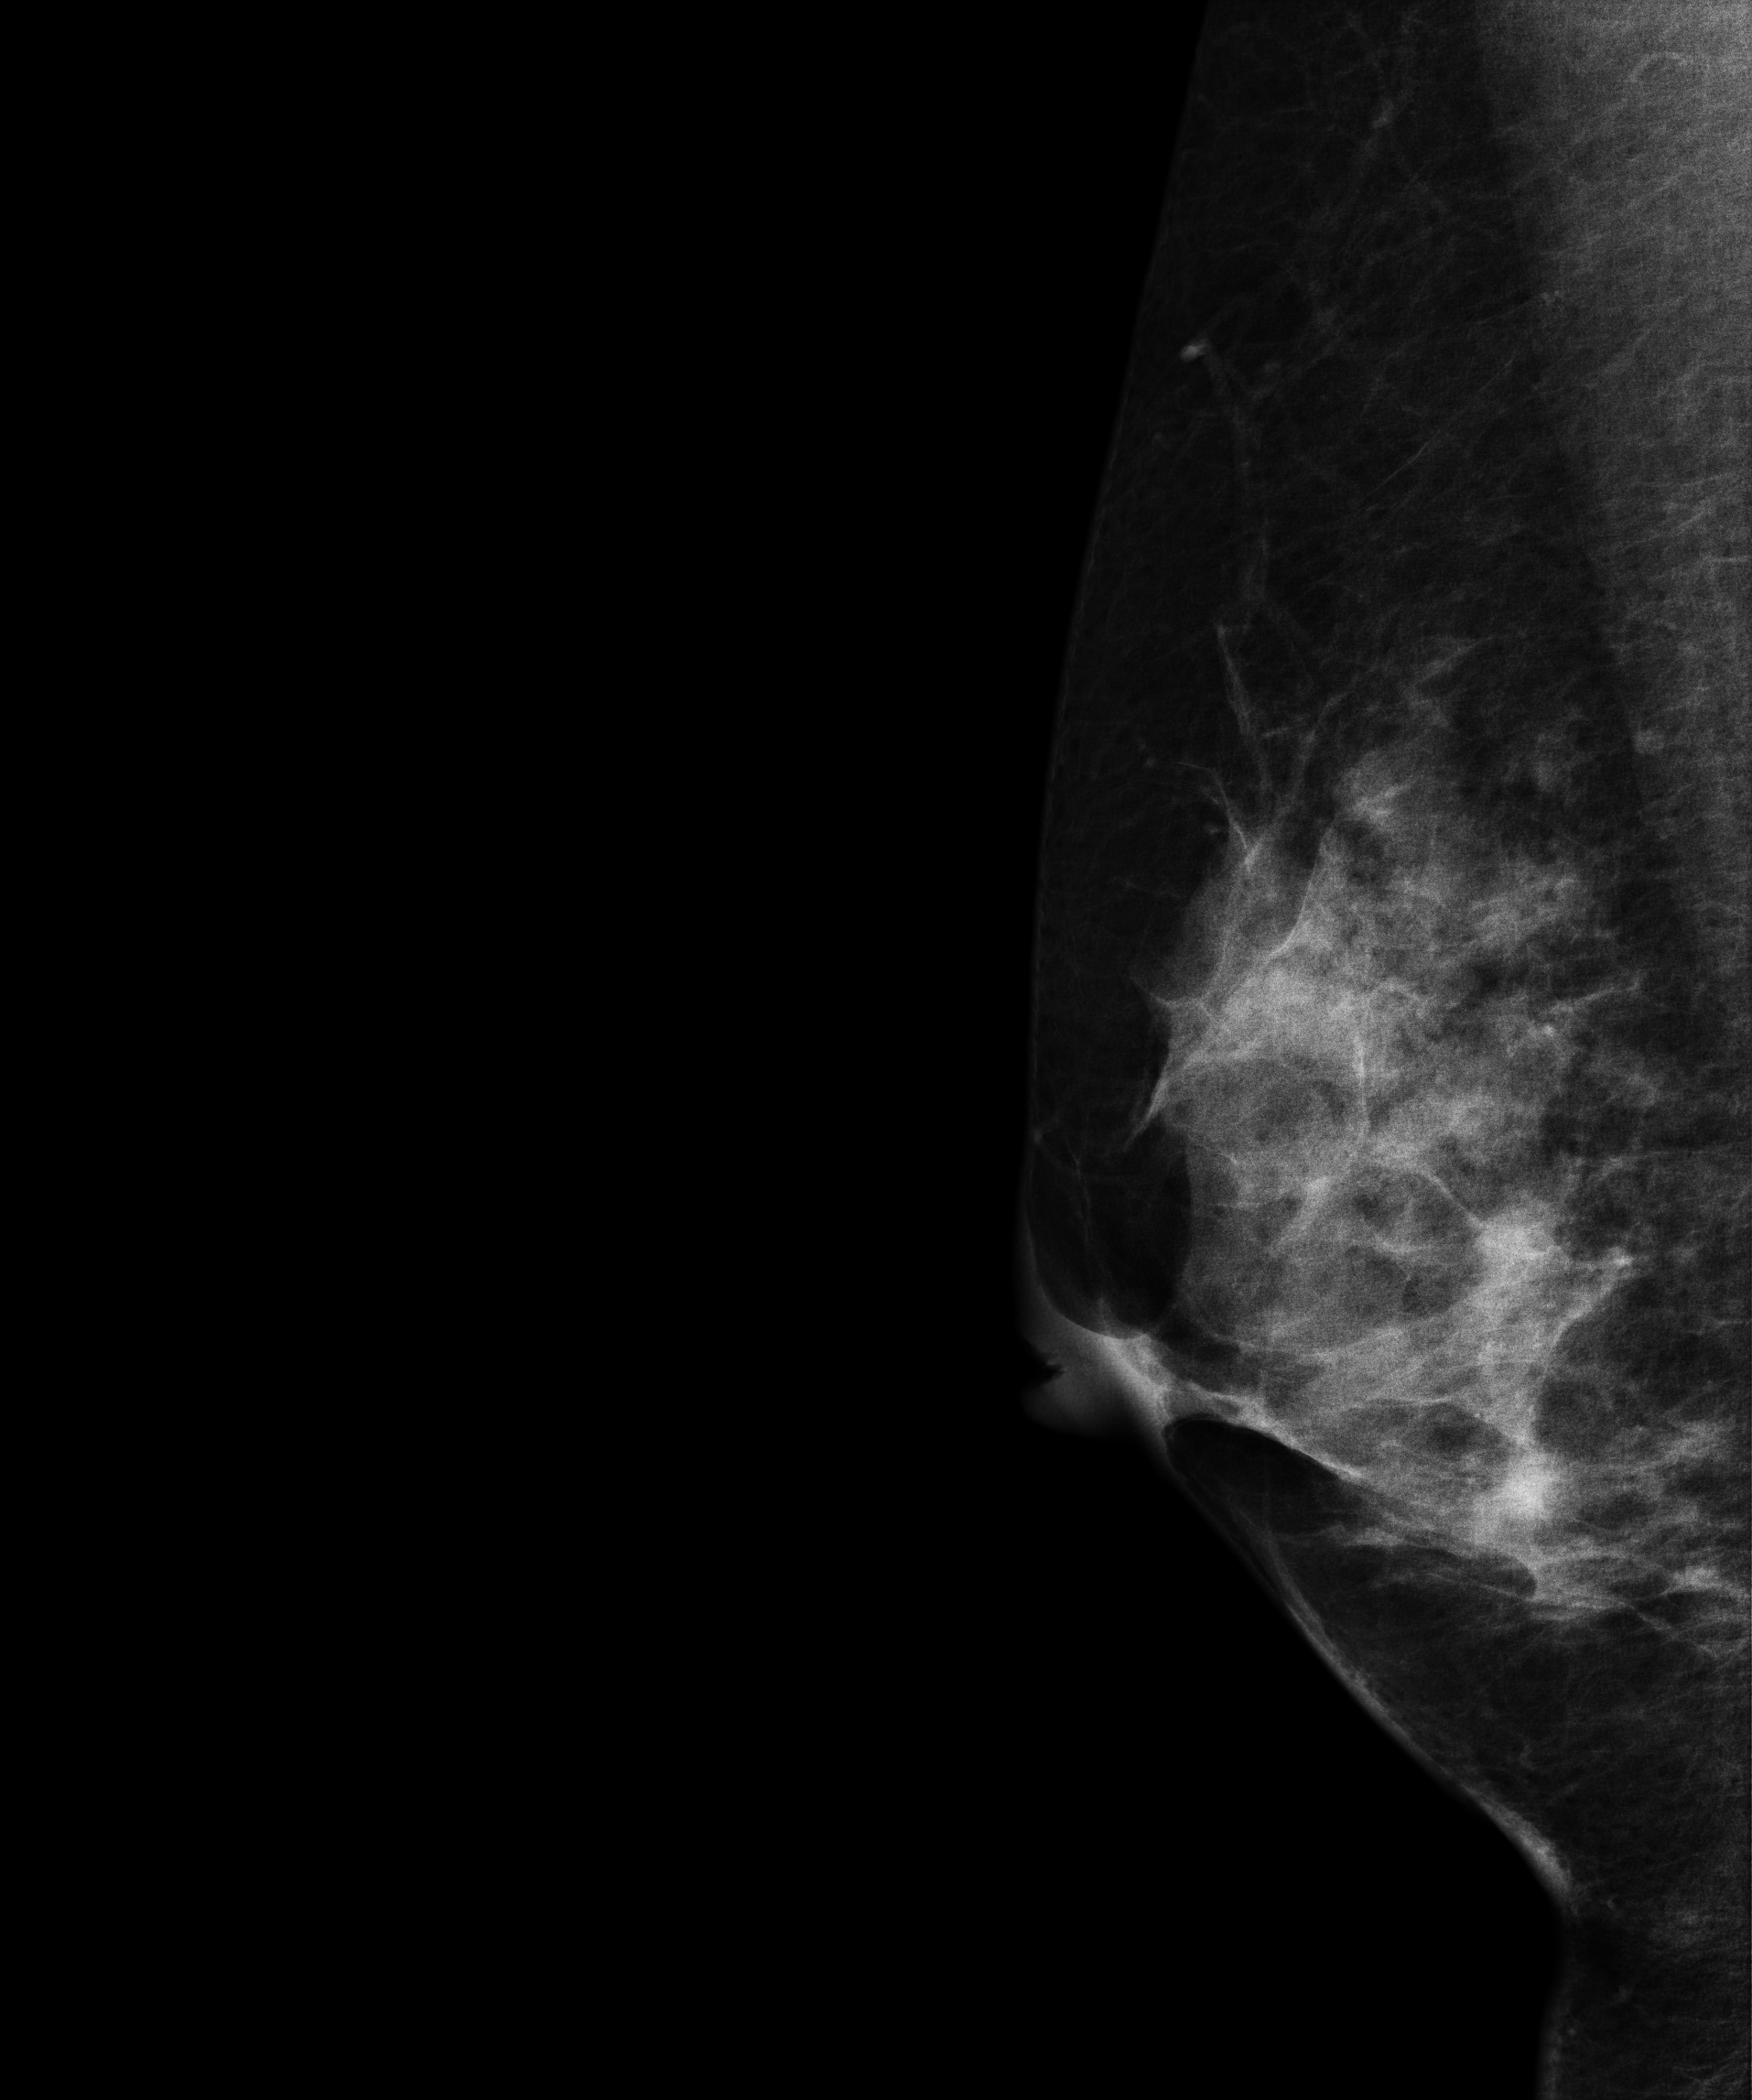
Right-breast mammogram, medio-lateral oblique. 45 y/o patient.
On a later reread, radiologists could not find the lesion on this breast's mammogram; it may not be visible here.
This breast has a mass, histologically confirmed benign.